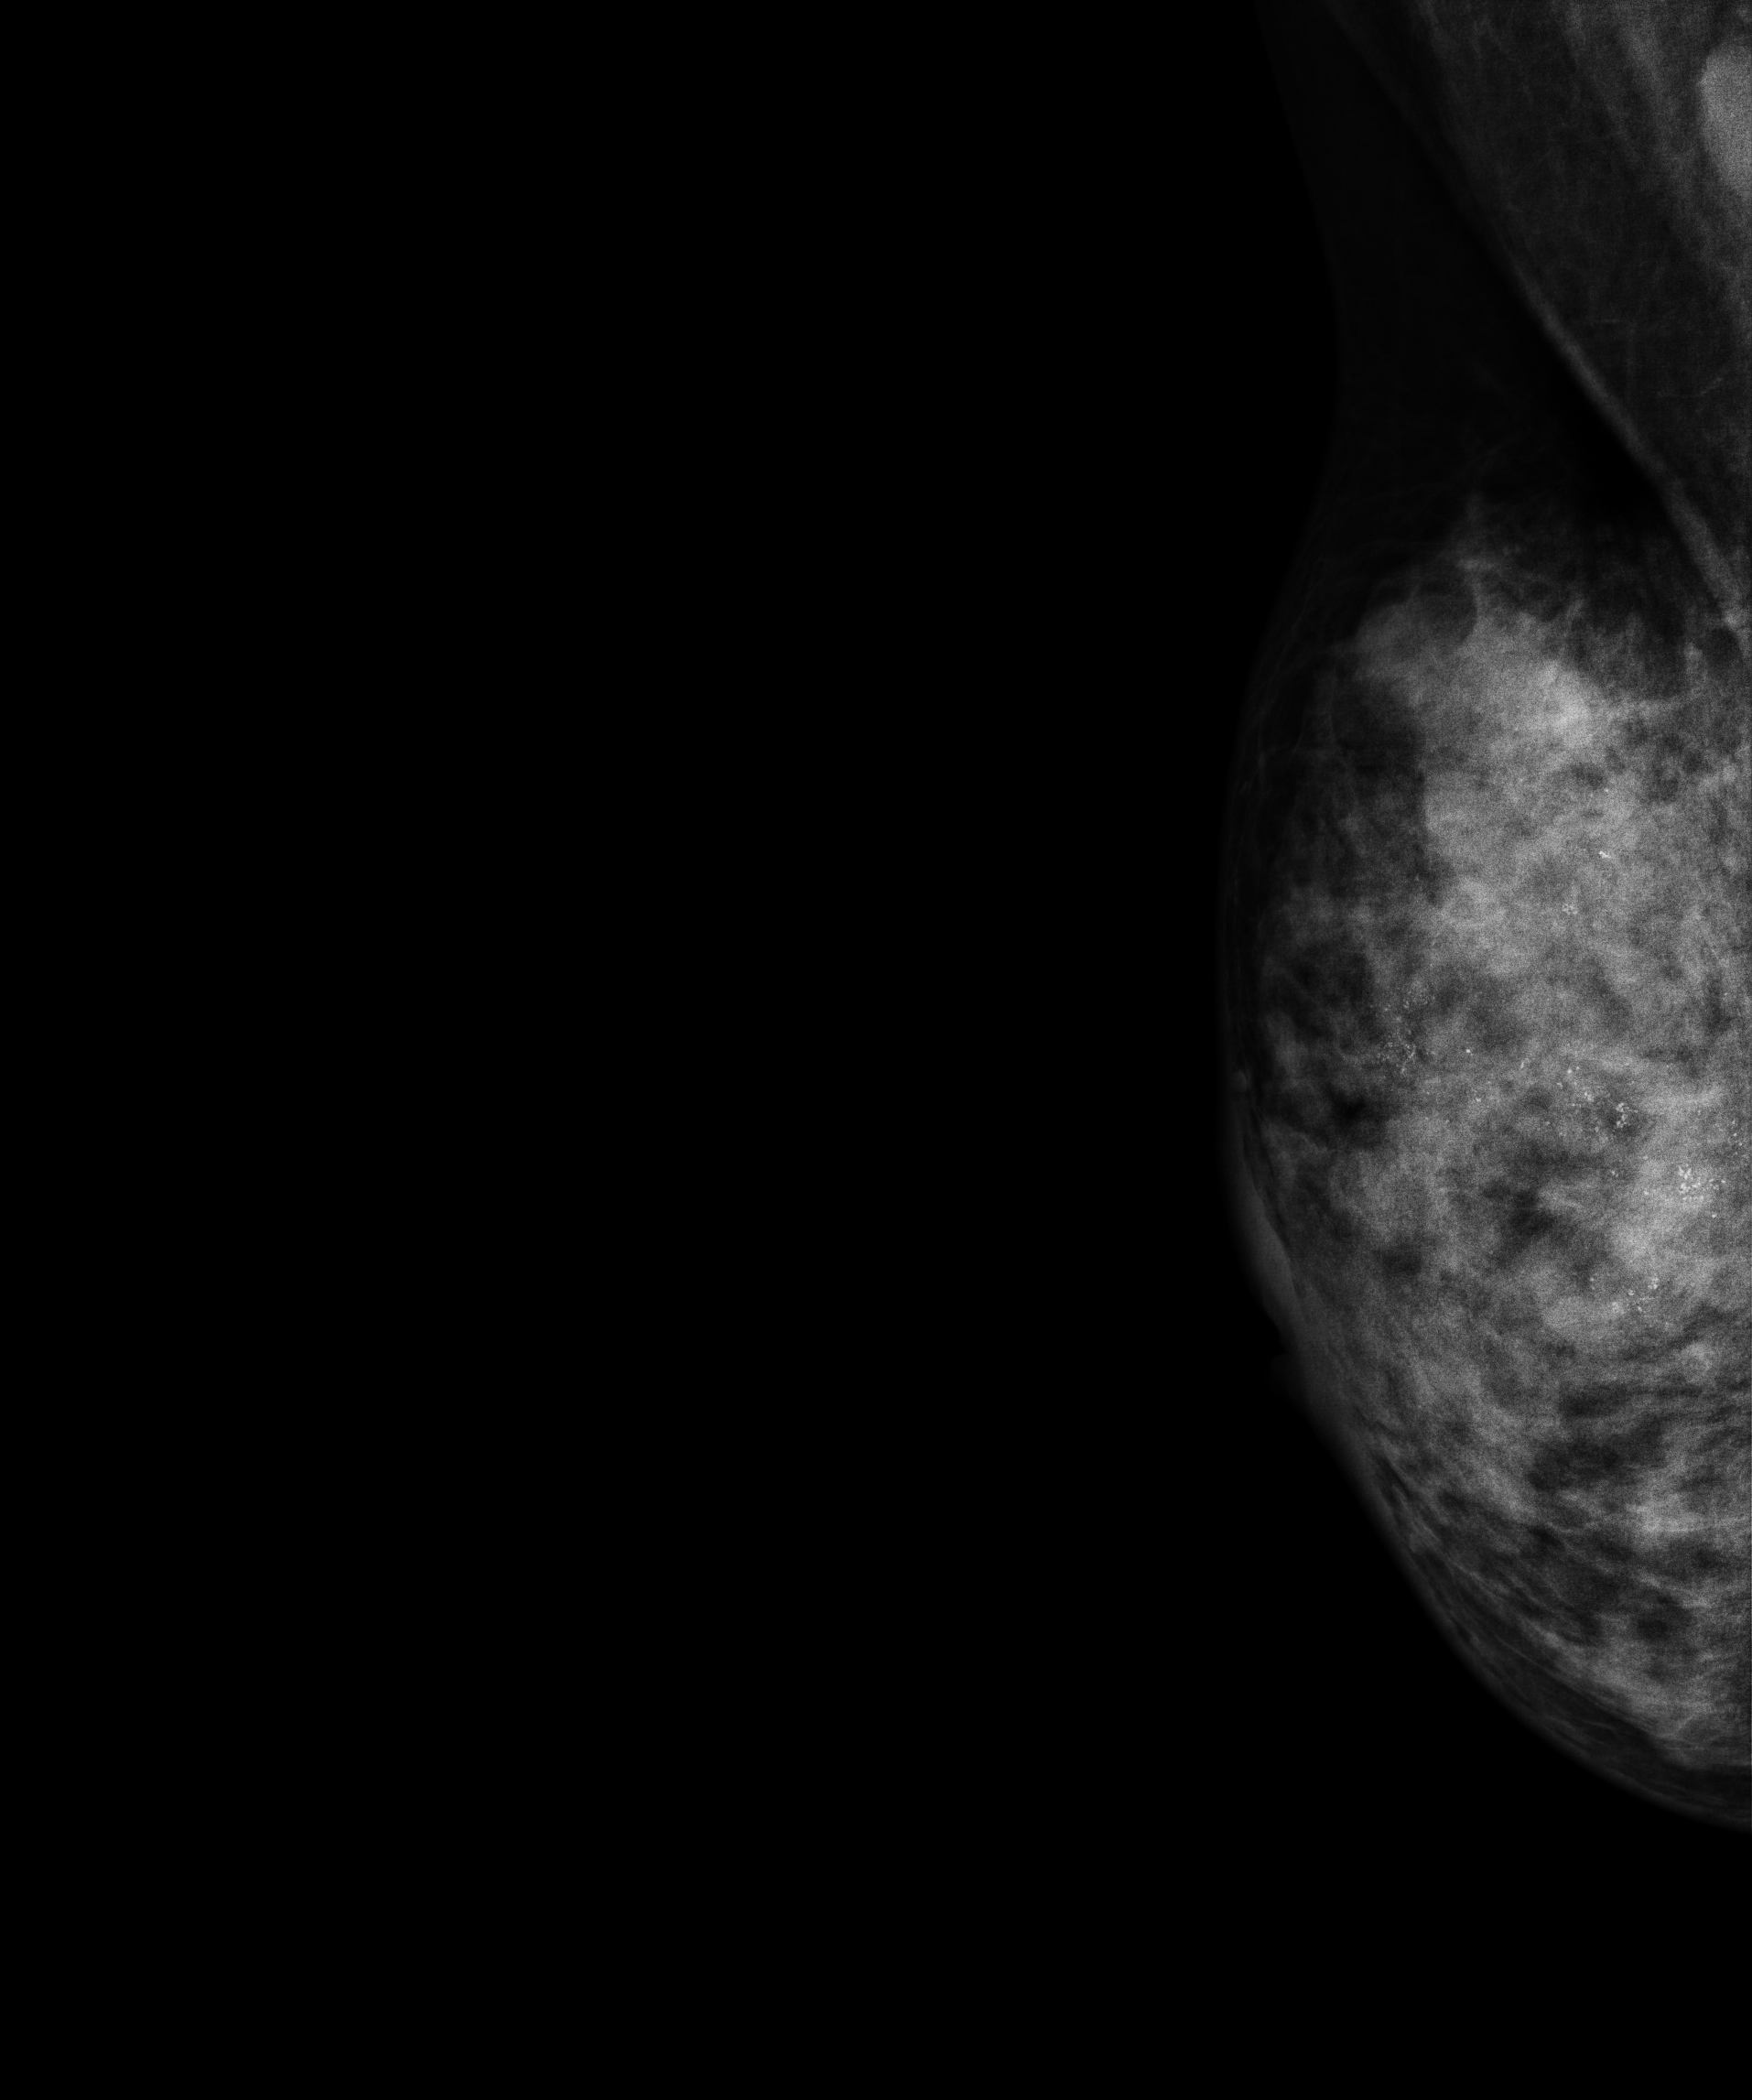
Mammogram, right breast, MLO view. 54 y/o patient.
Contralateral breast — no documented abnormality on this side.